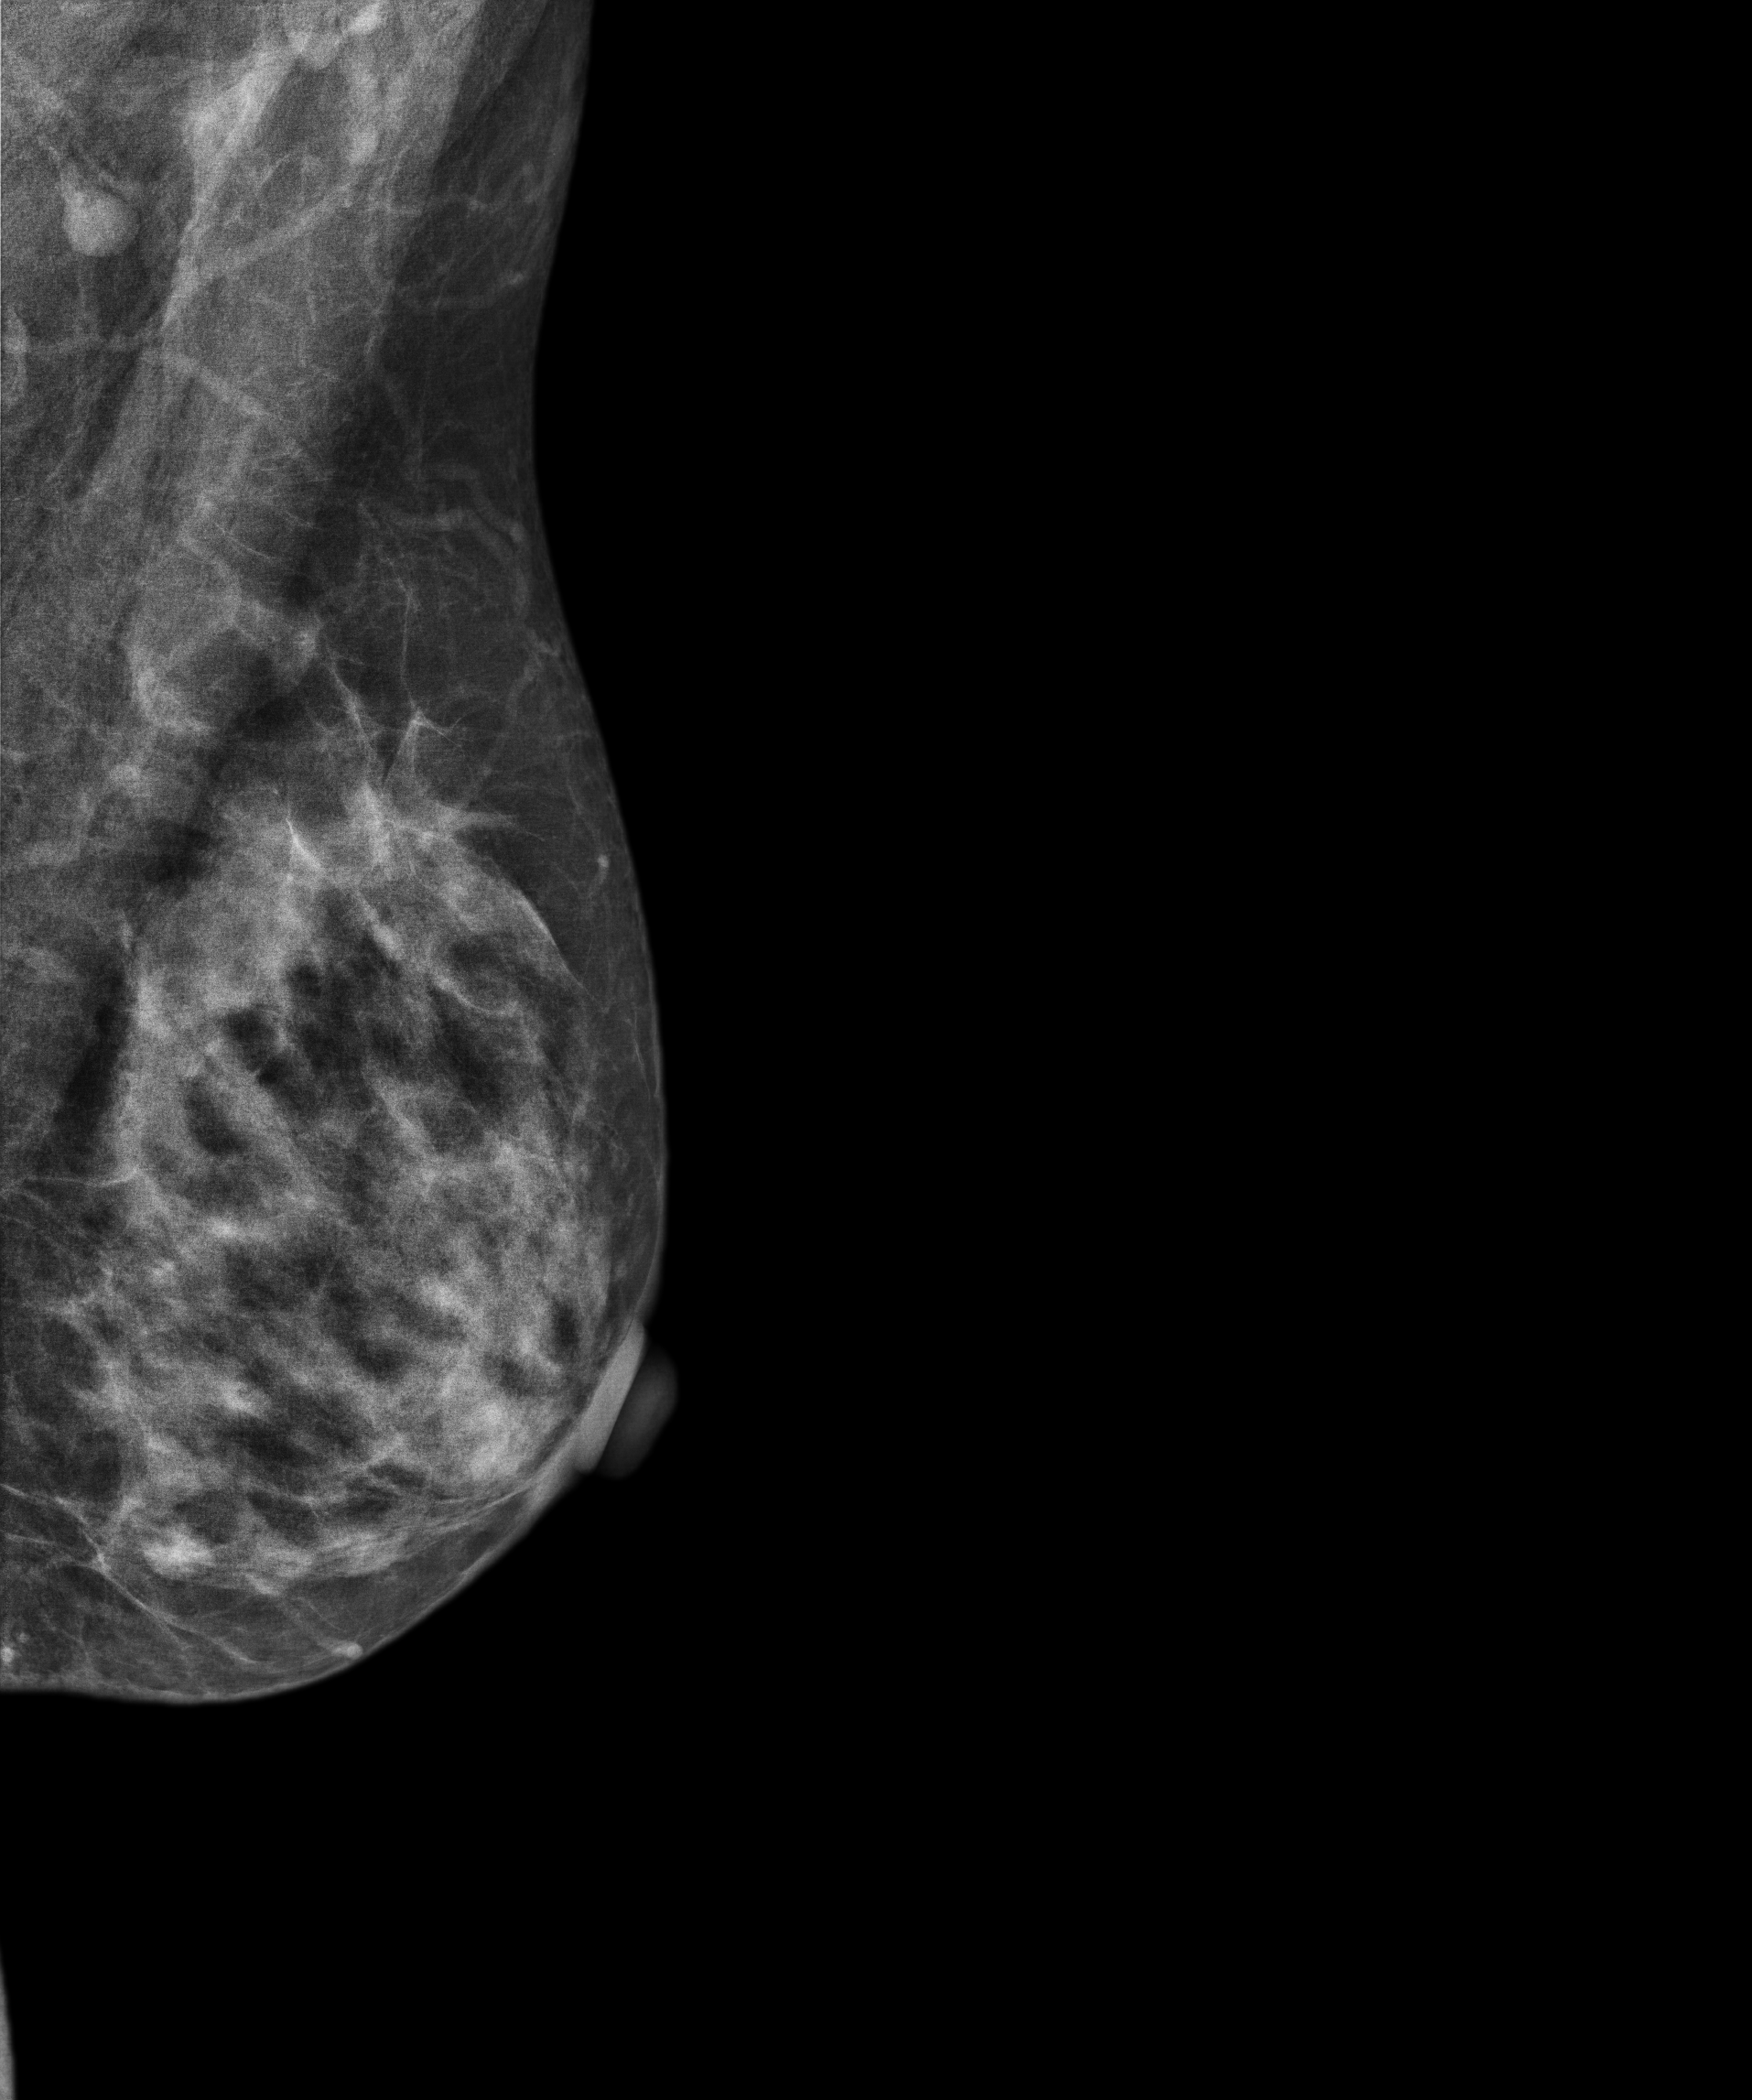
Mammogram, left breast, medio-lateral oblique view. Patient age 38.
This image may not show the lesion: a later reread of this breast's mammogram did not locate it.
This breast has a mass, pathology-confirmed malignant.